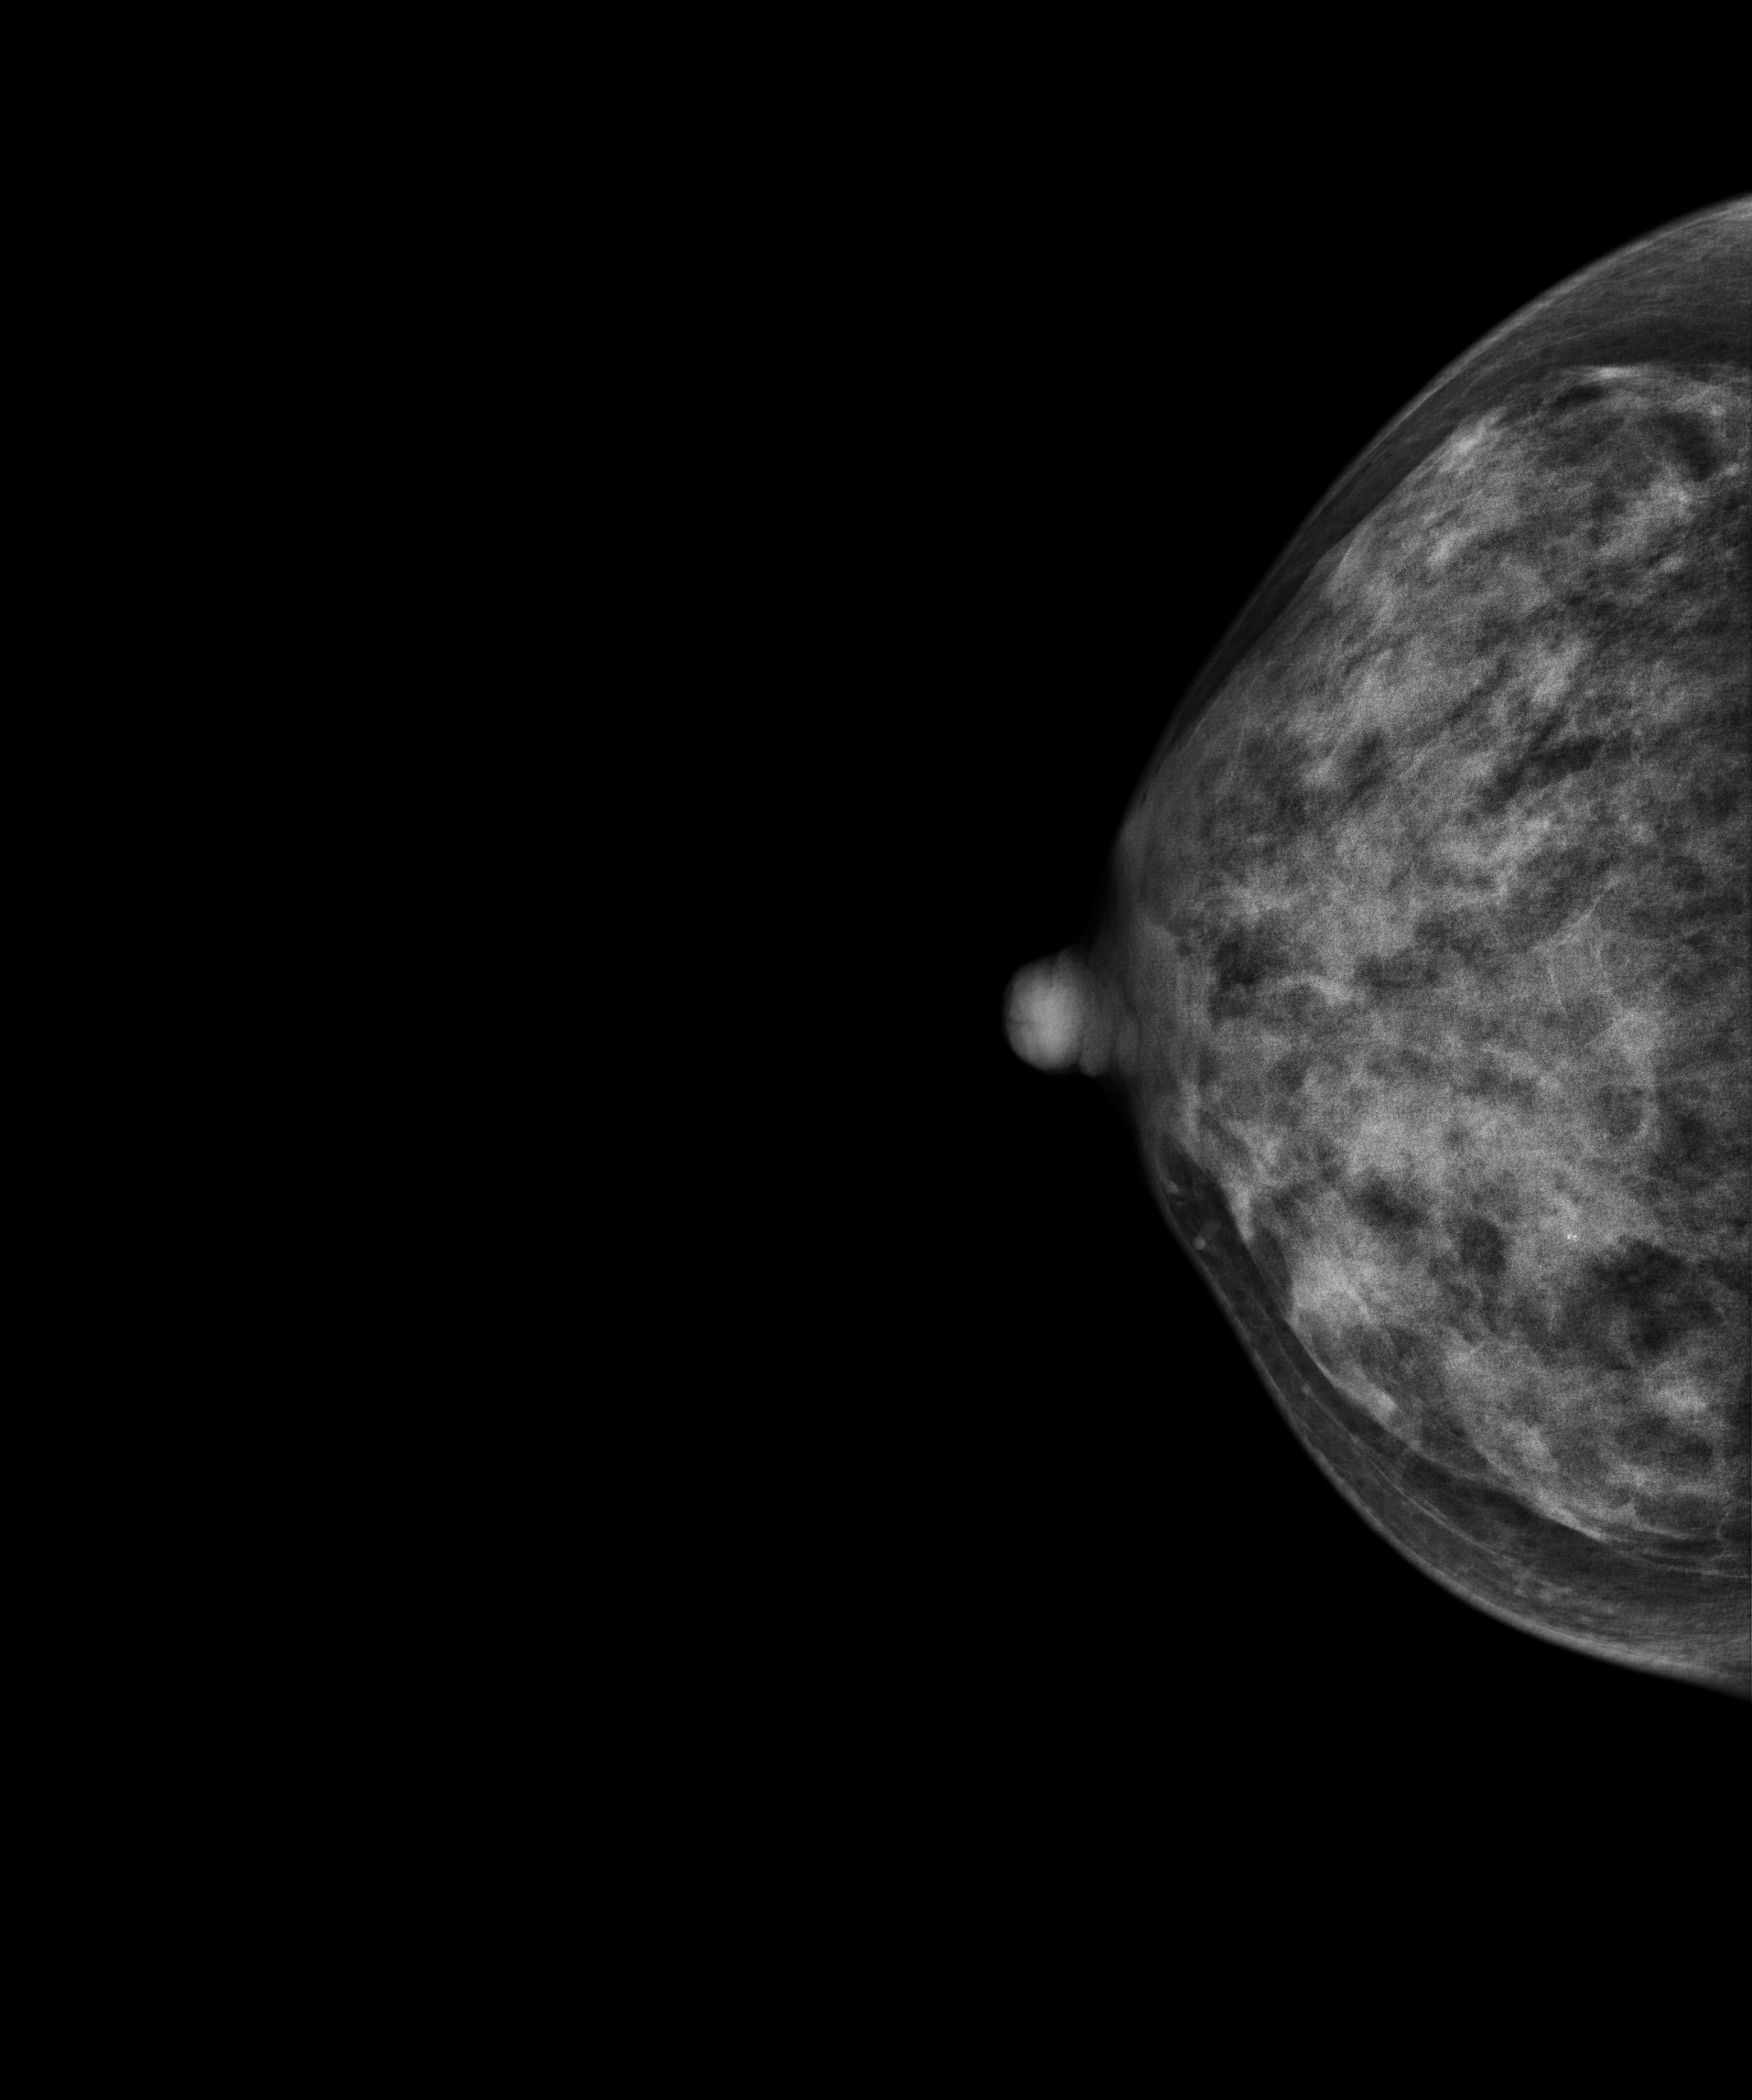
Right-breast mammogram, CC. 45 y/o patient.
Contralateral breast — no documented abnormality on this side.